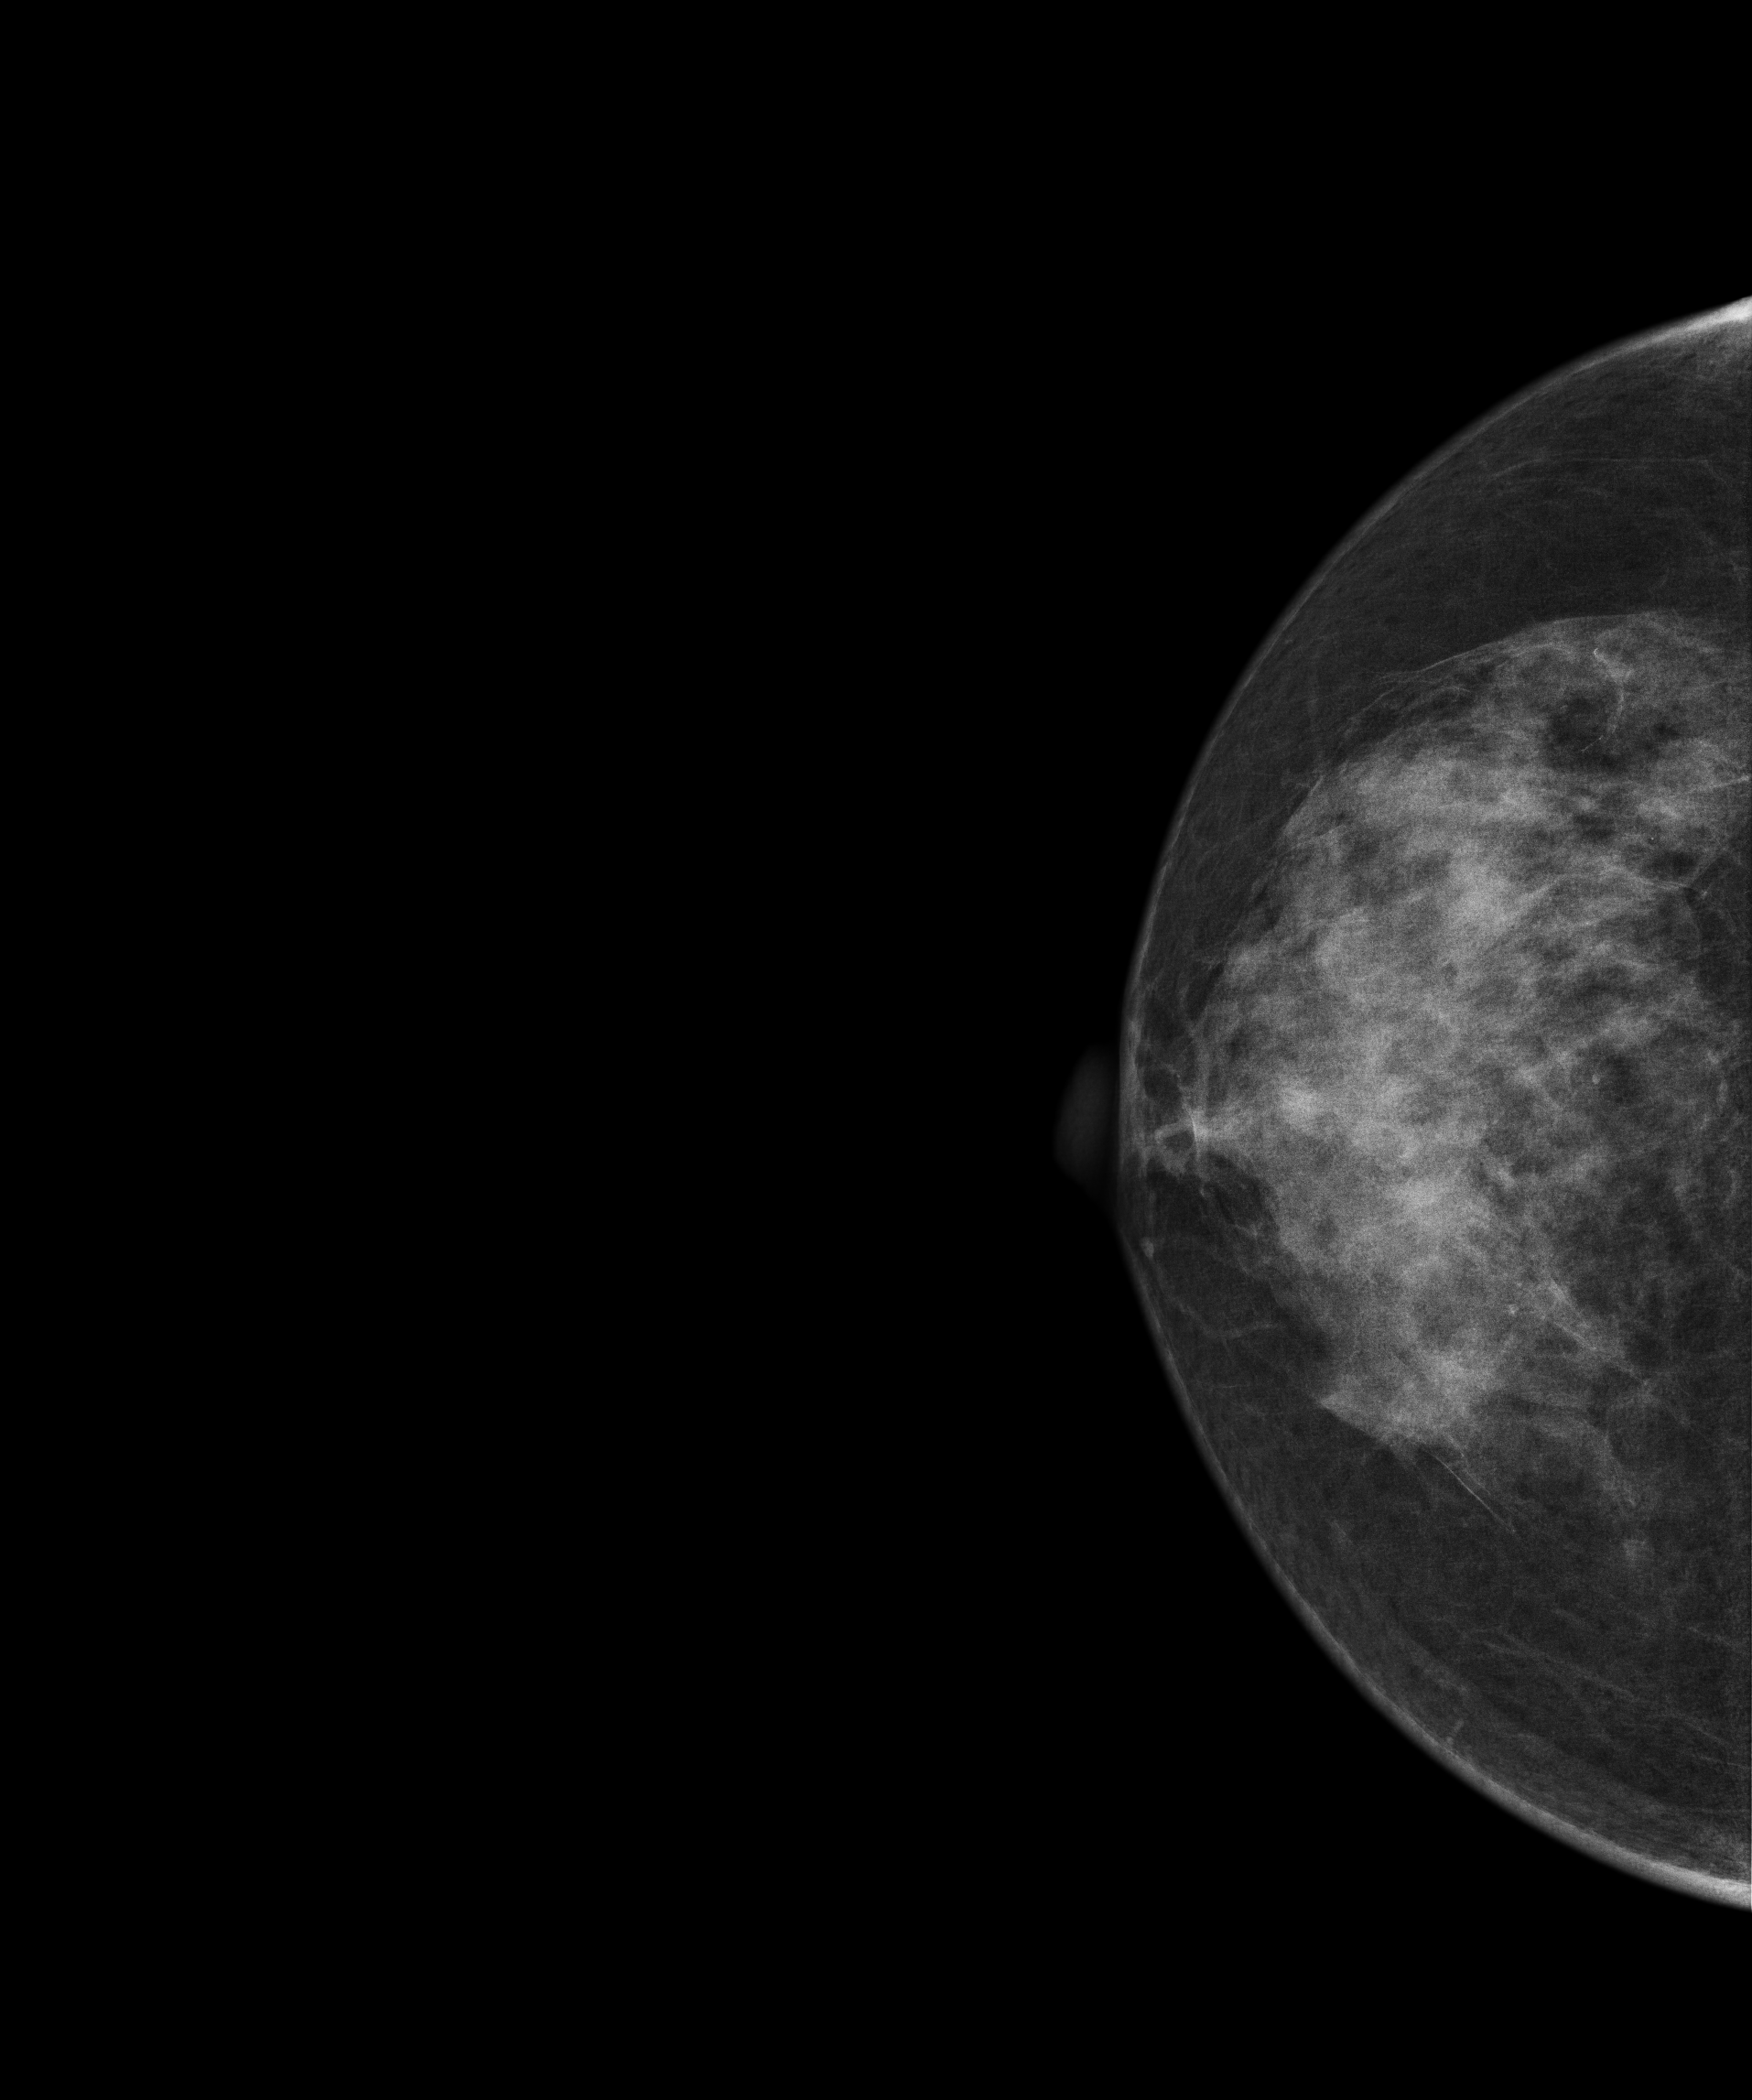
Mammogram — right CC. Patient age 77.
Contralateral breast — no documented abnormality on this side.